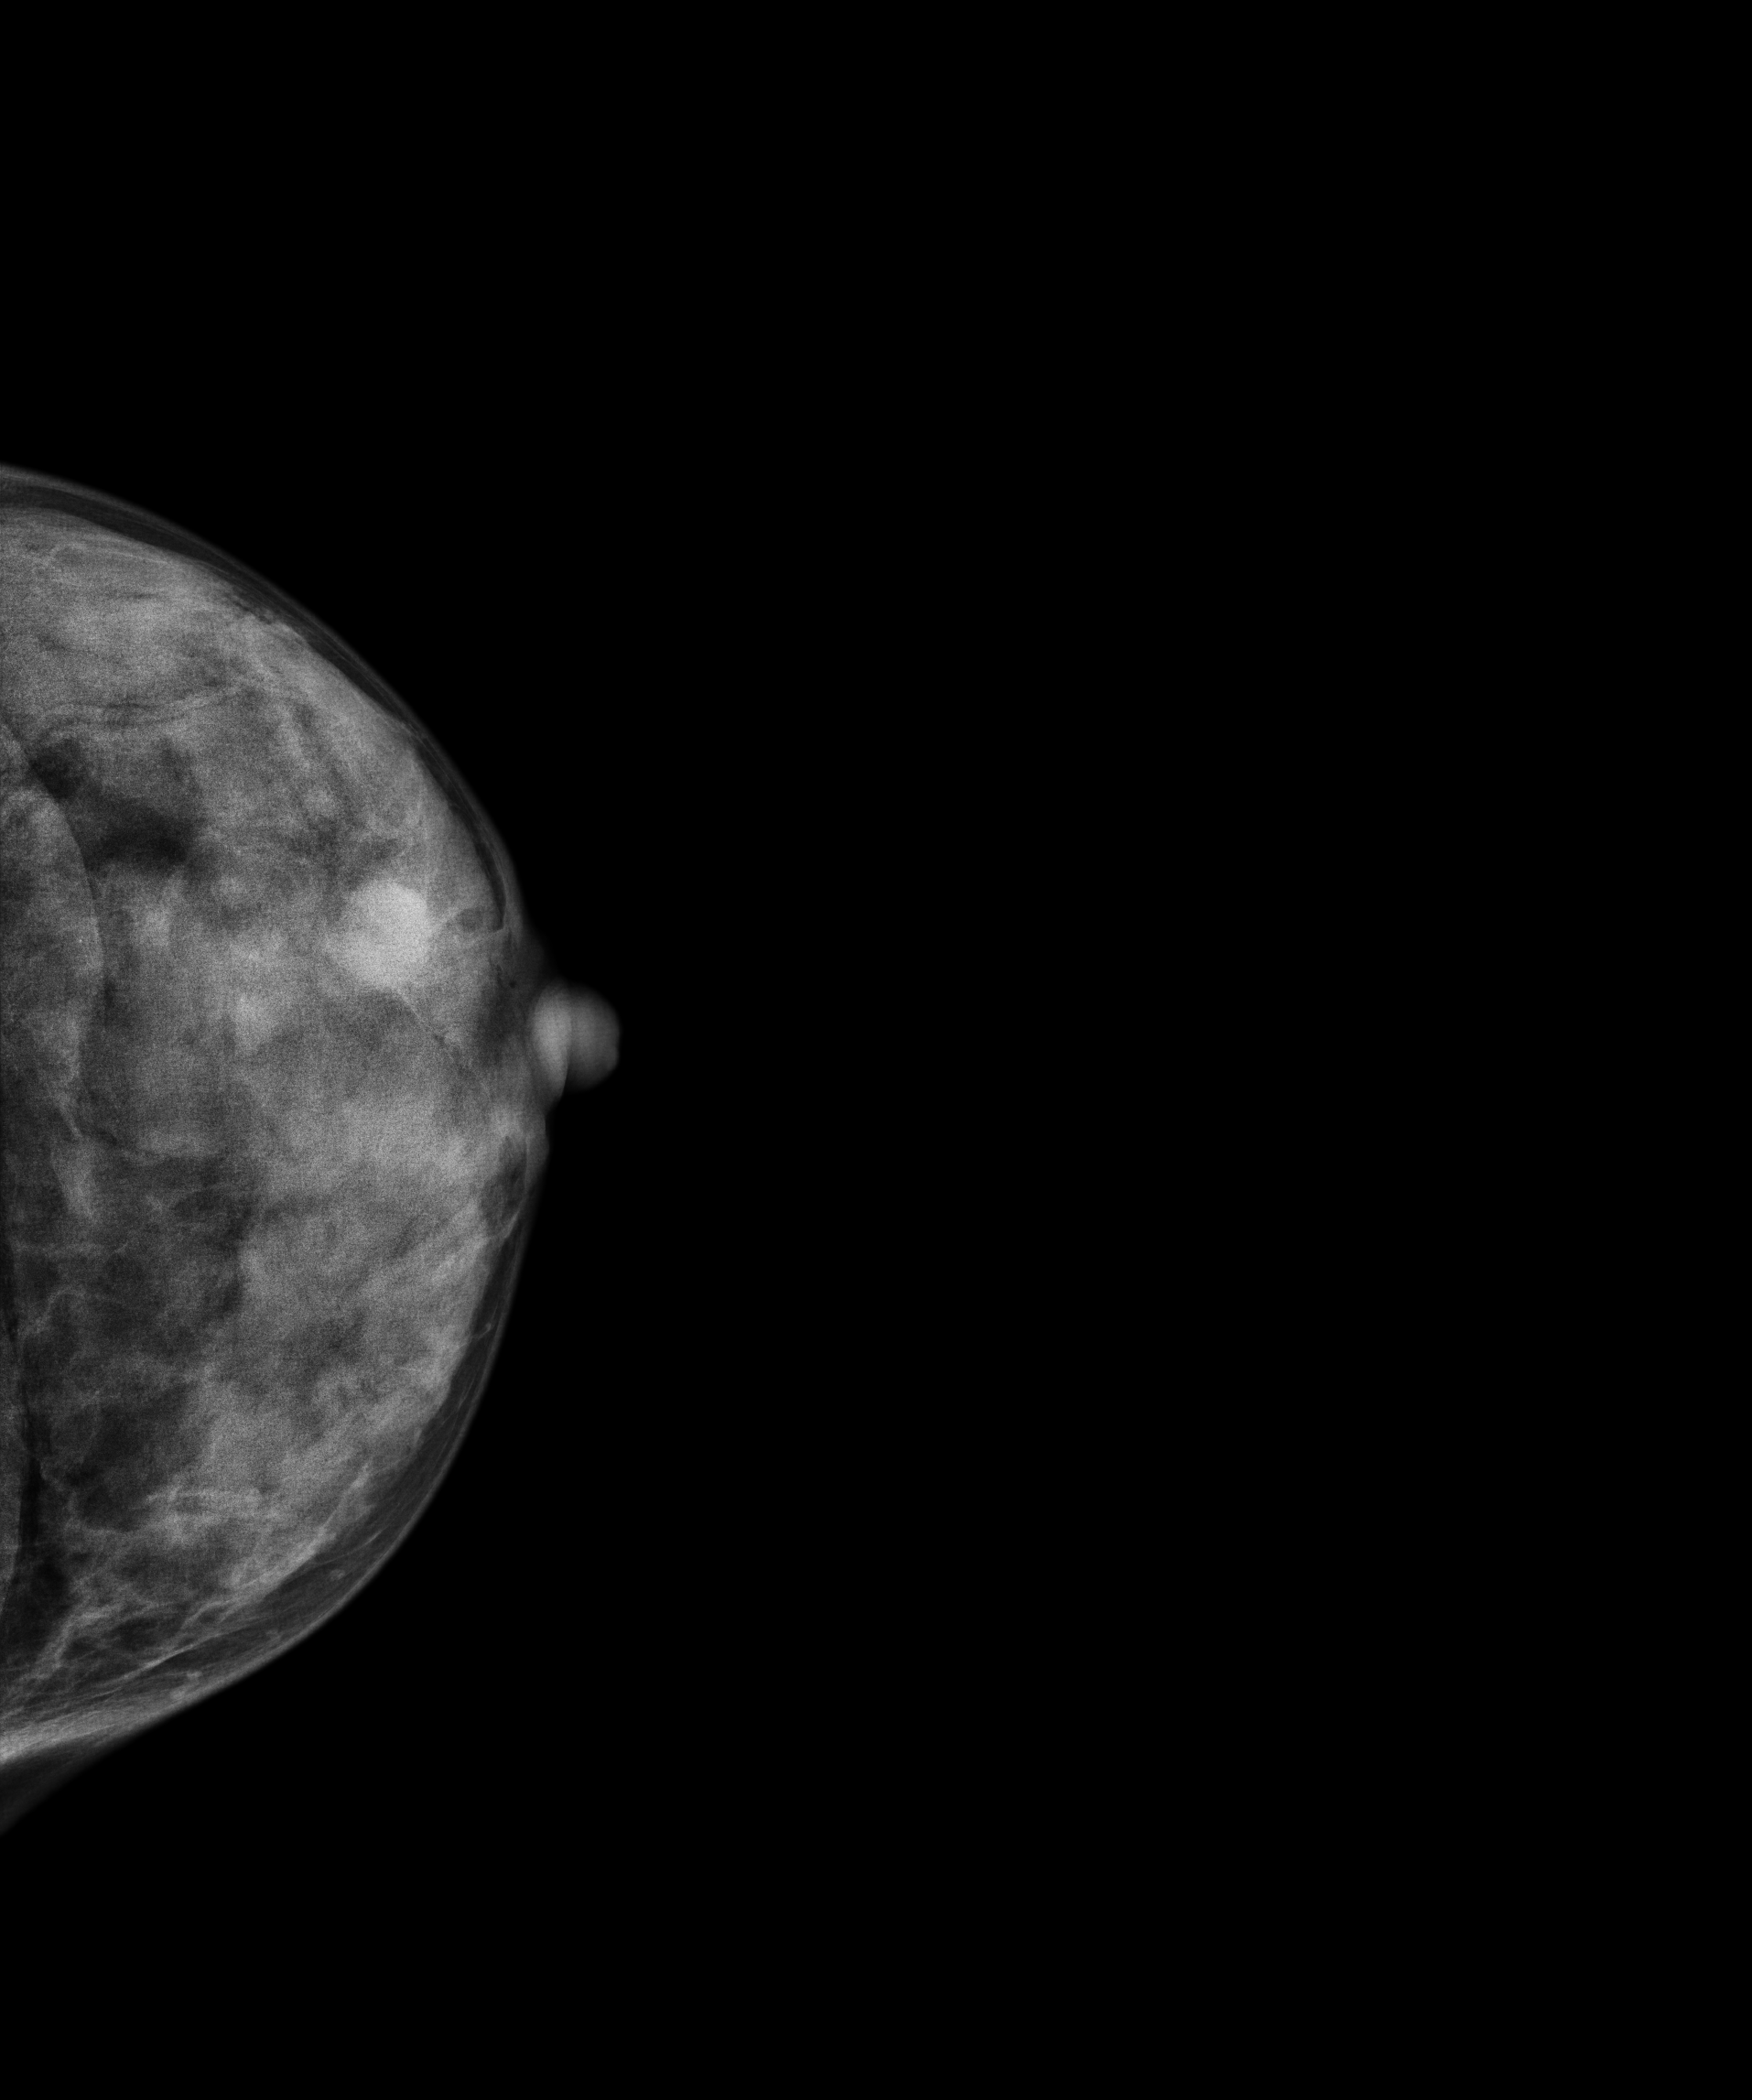
Mammogram — left cranio-caudal. 50 y/o patient.
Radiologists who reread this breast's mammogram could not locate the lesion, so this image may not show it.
This breast has a mass, biopsy-confirmed malignant. Molecular subtype: luminal B.